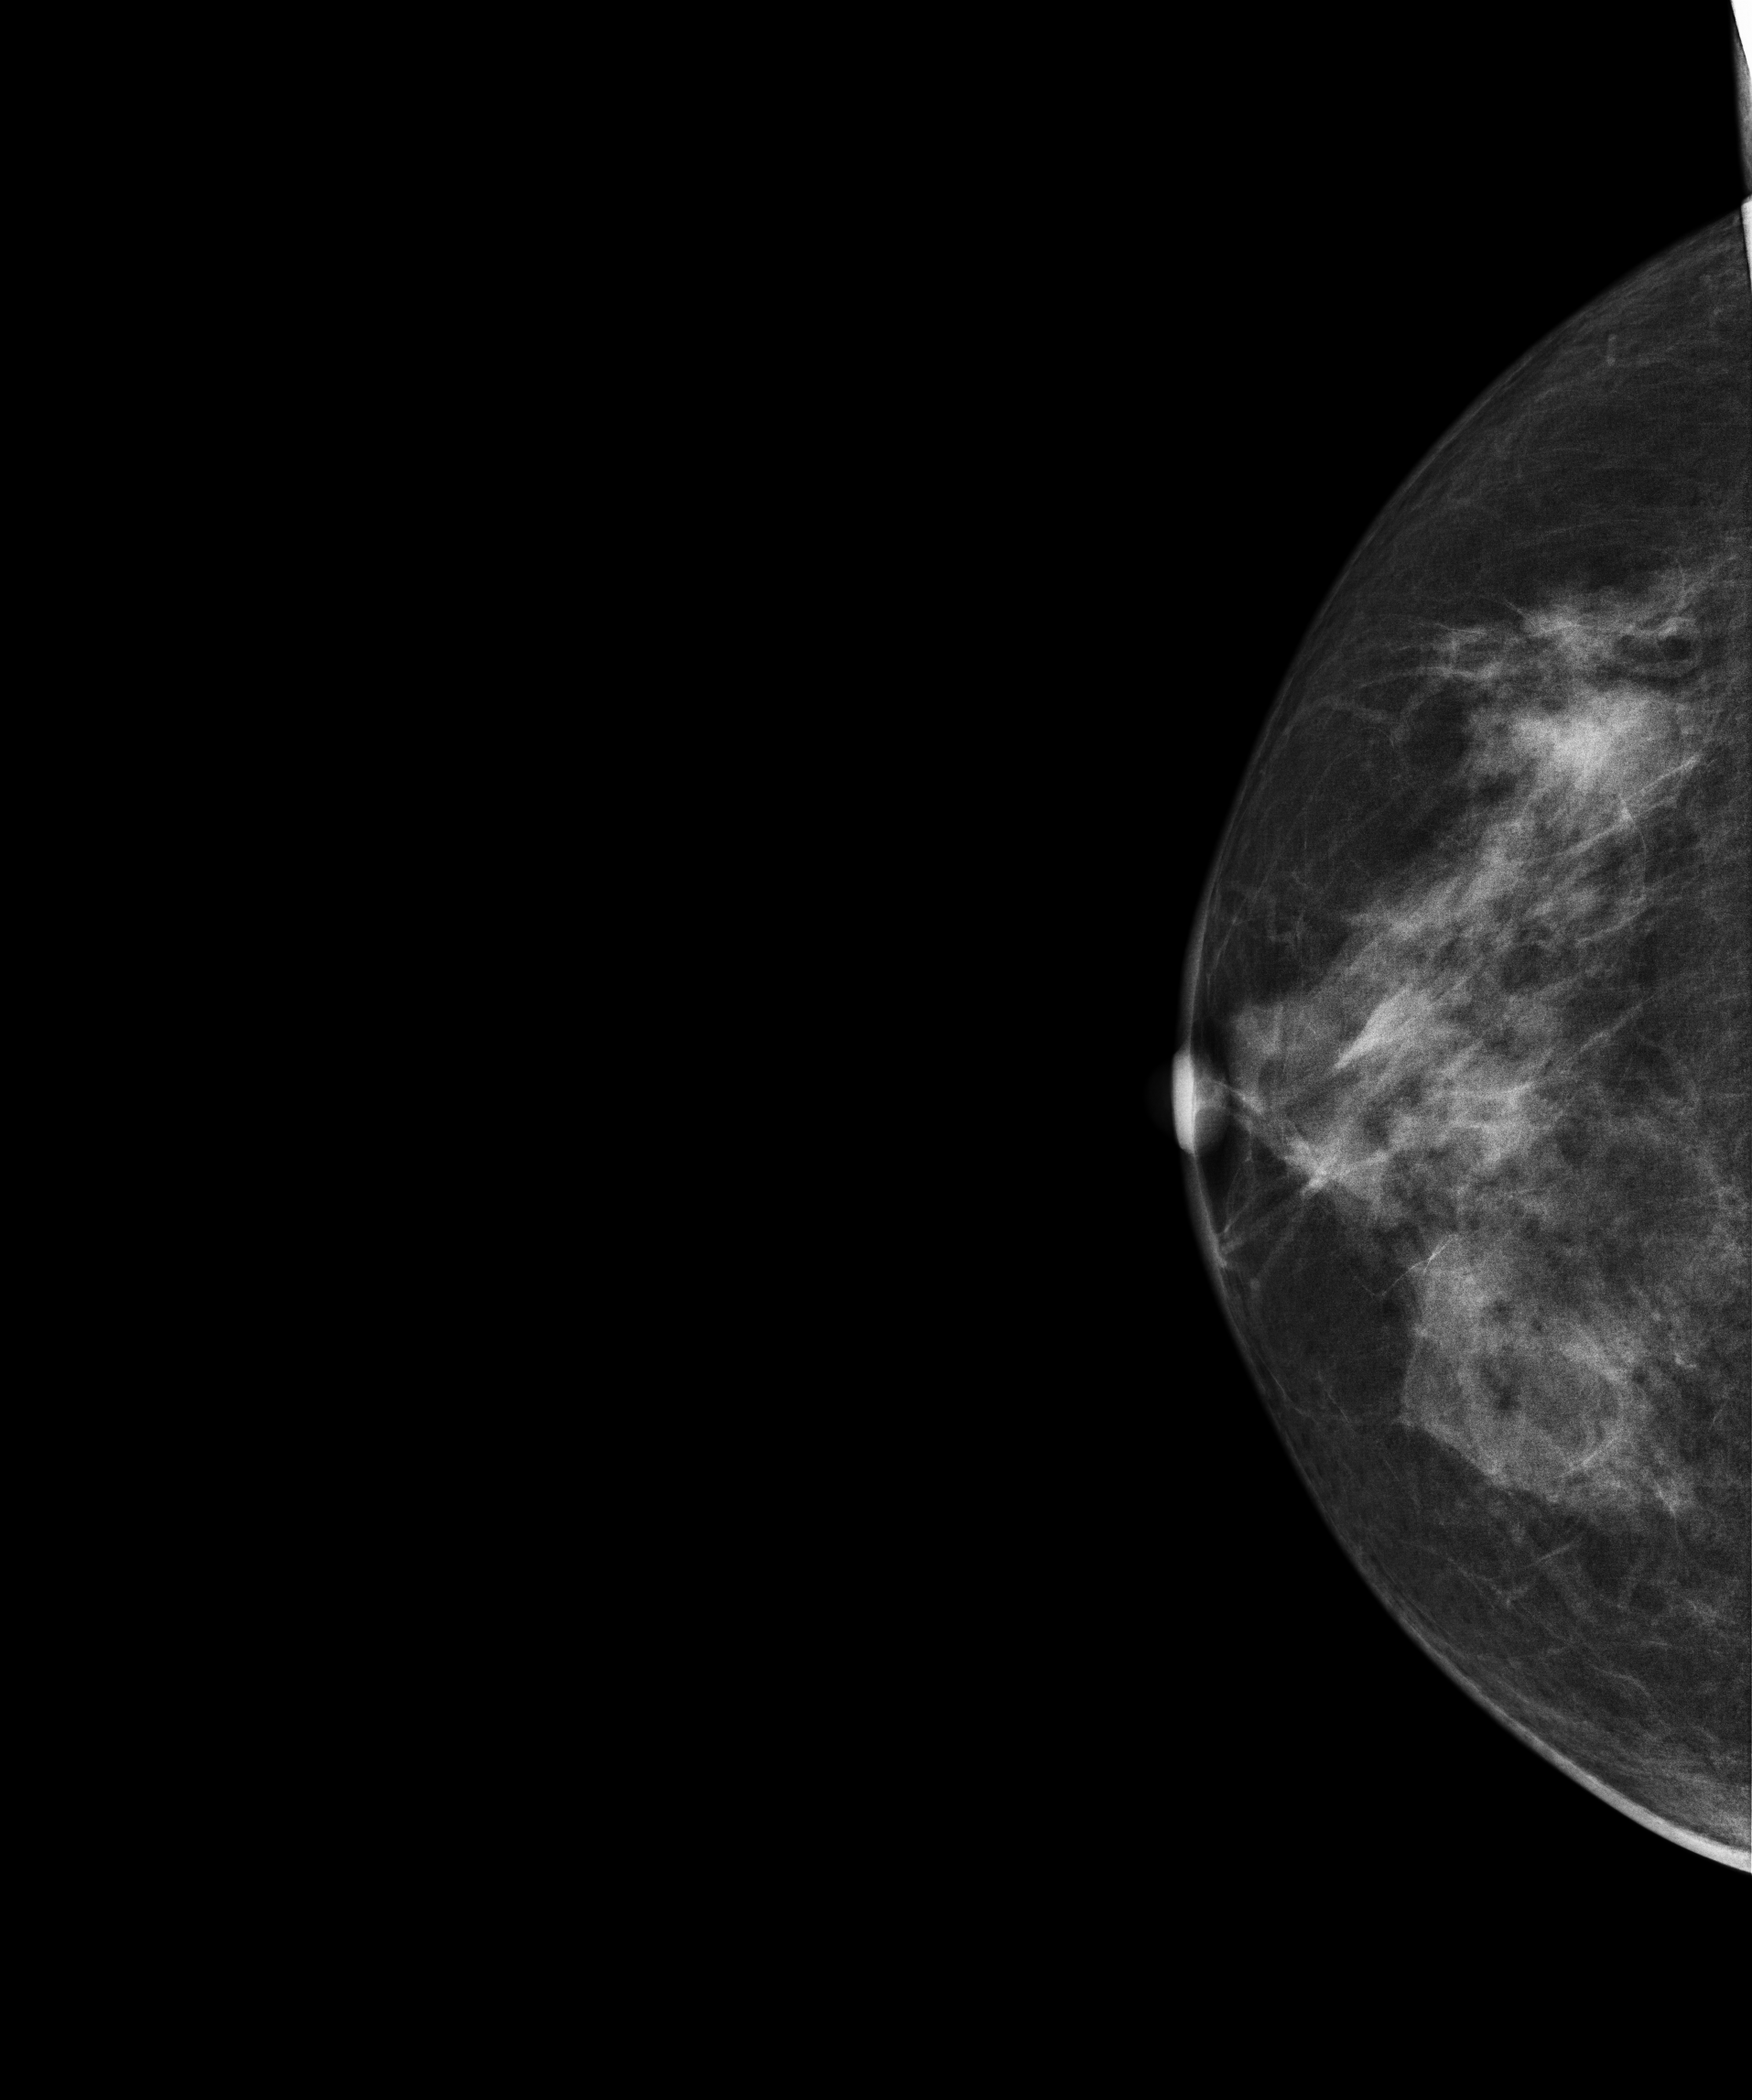
Mammogram, right breast, CC view. Patient age 58.
This breast has a mass, histologically confirmed malignant.